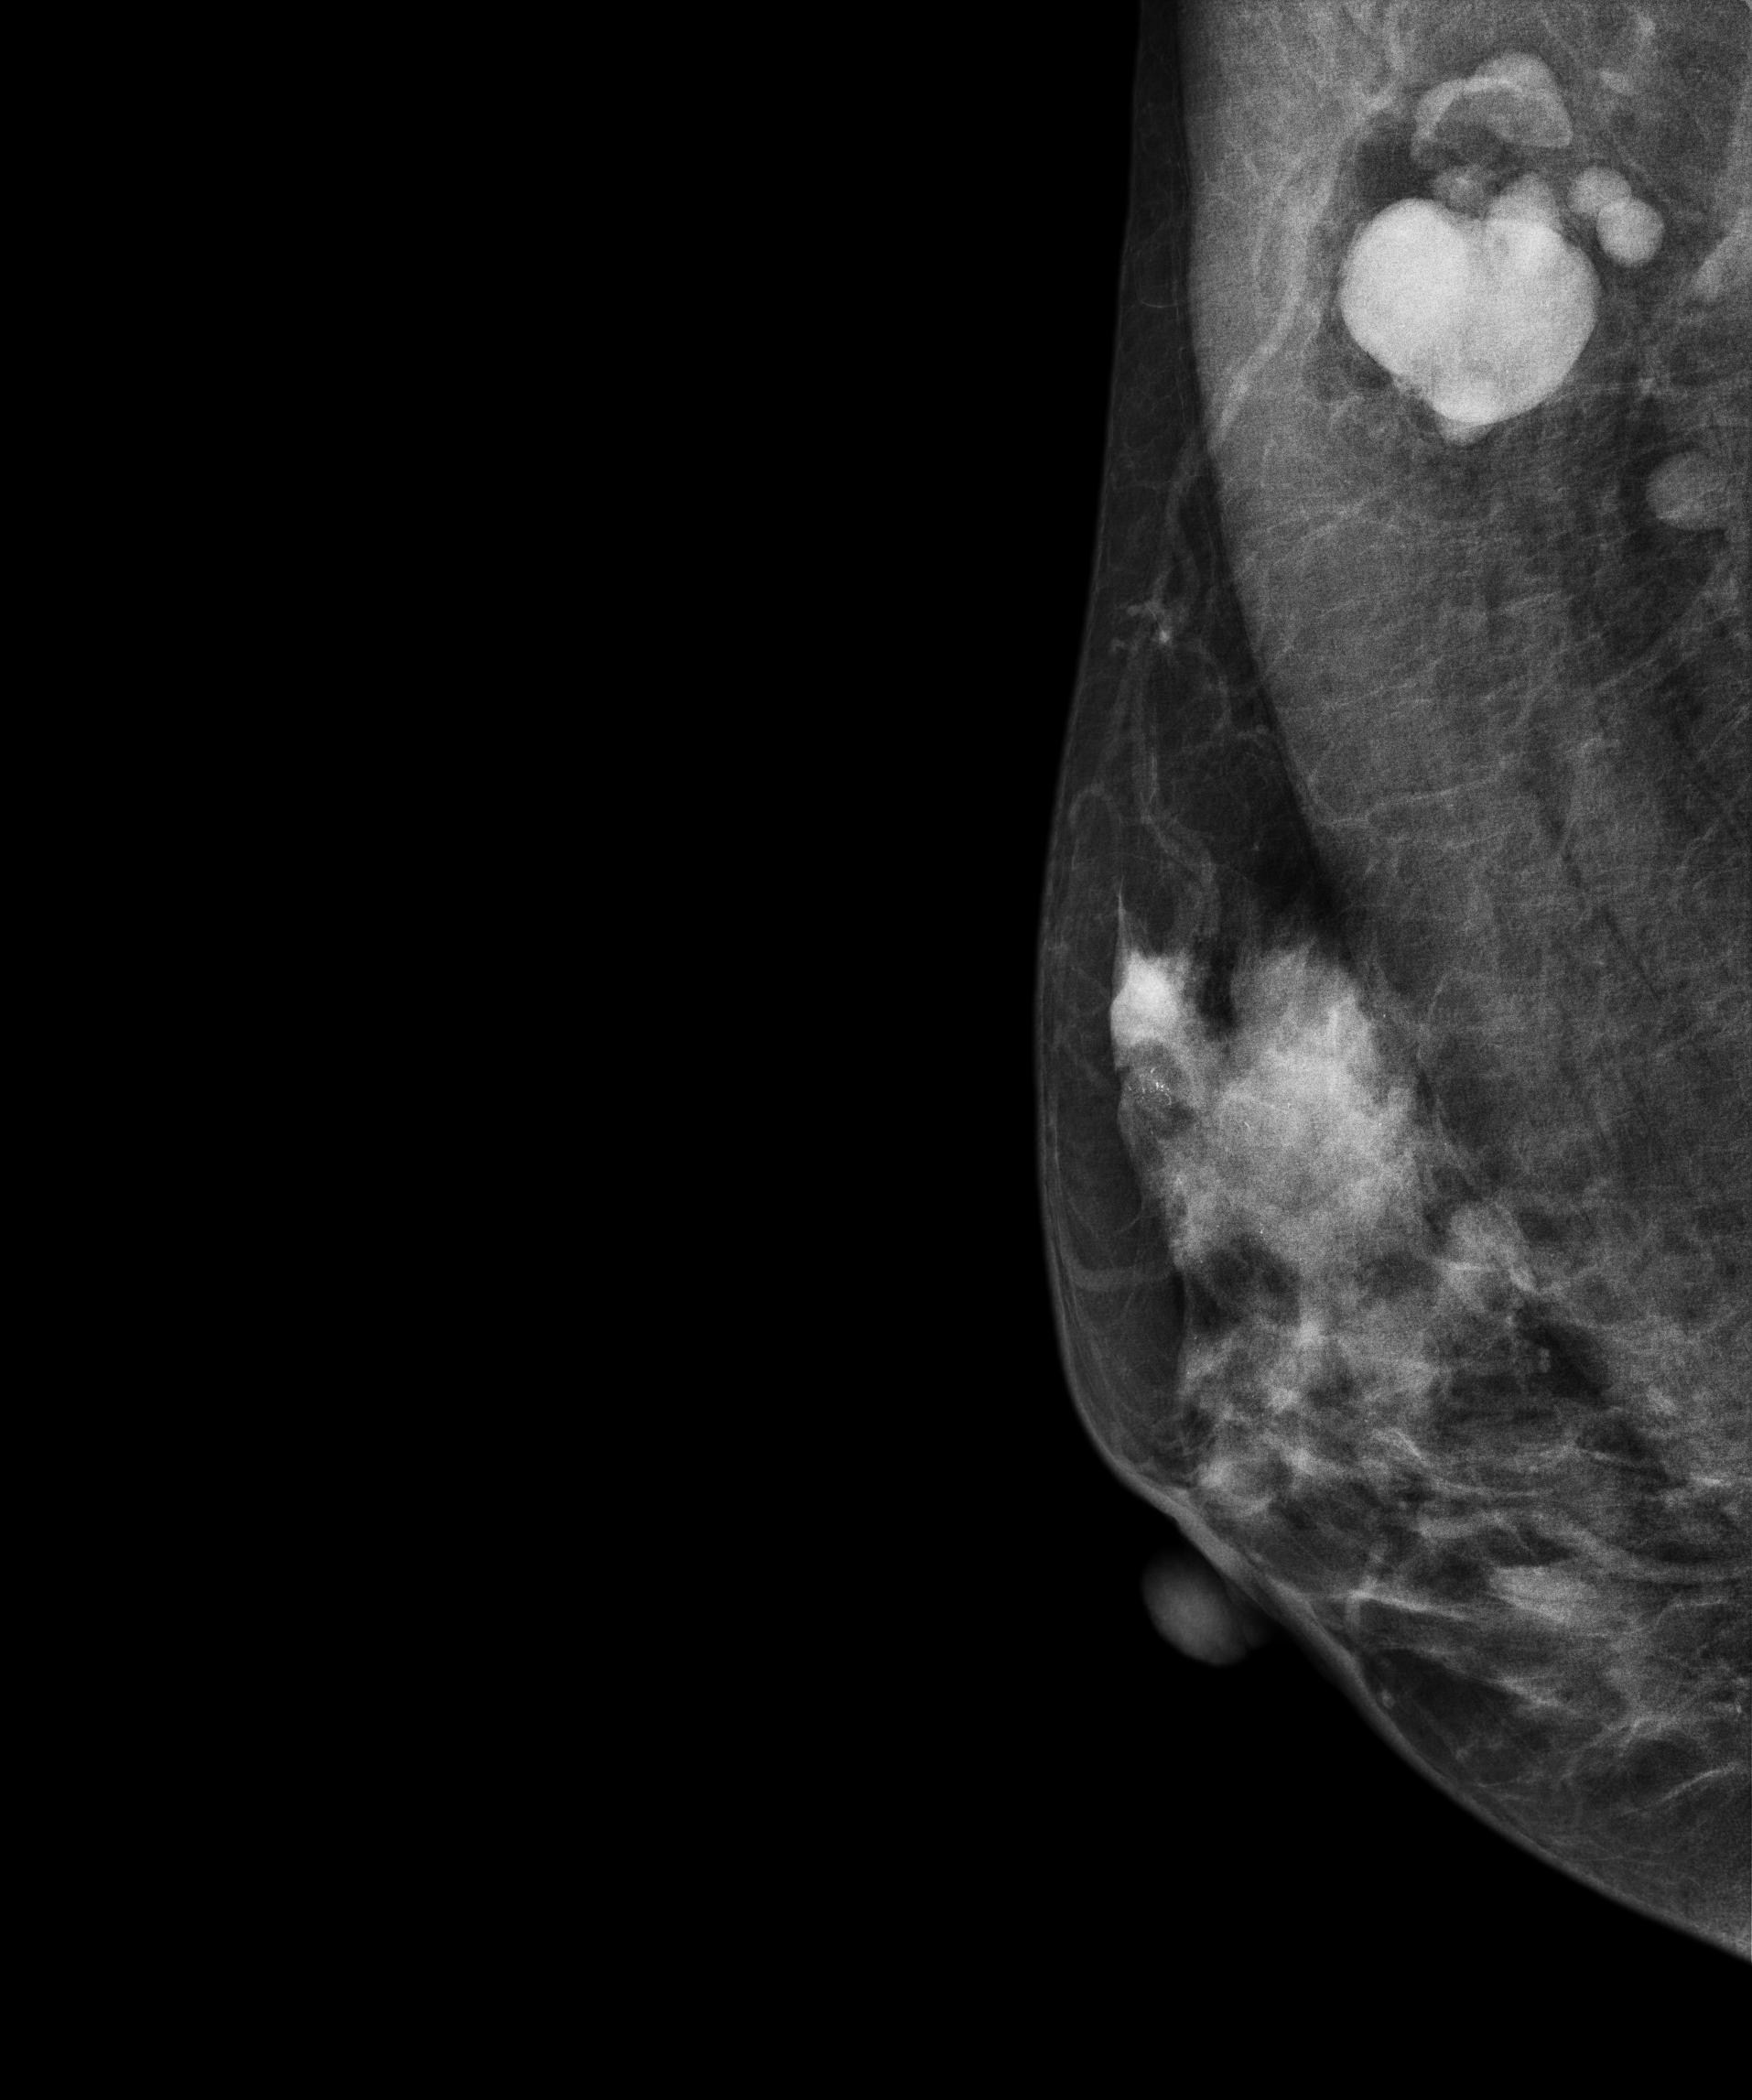
Digital mammography. Right breast, MLO projection. 31-year-old patient.
This breast has a mass and calcifications, histologically confirmed malignant. Molecular subtype: HER2-enriched.